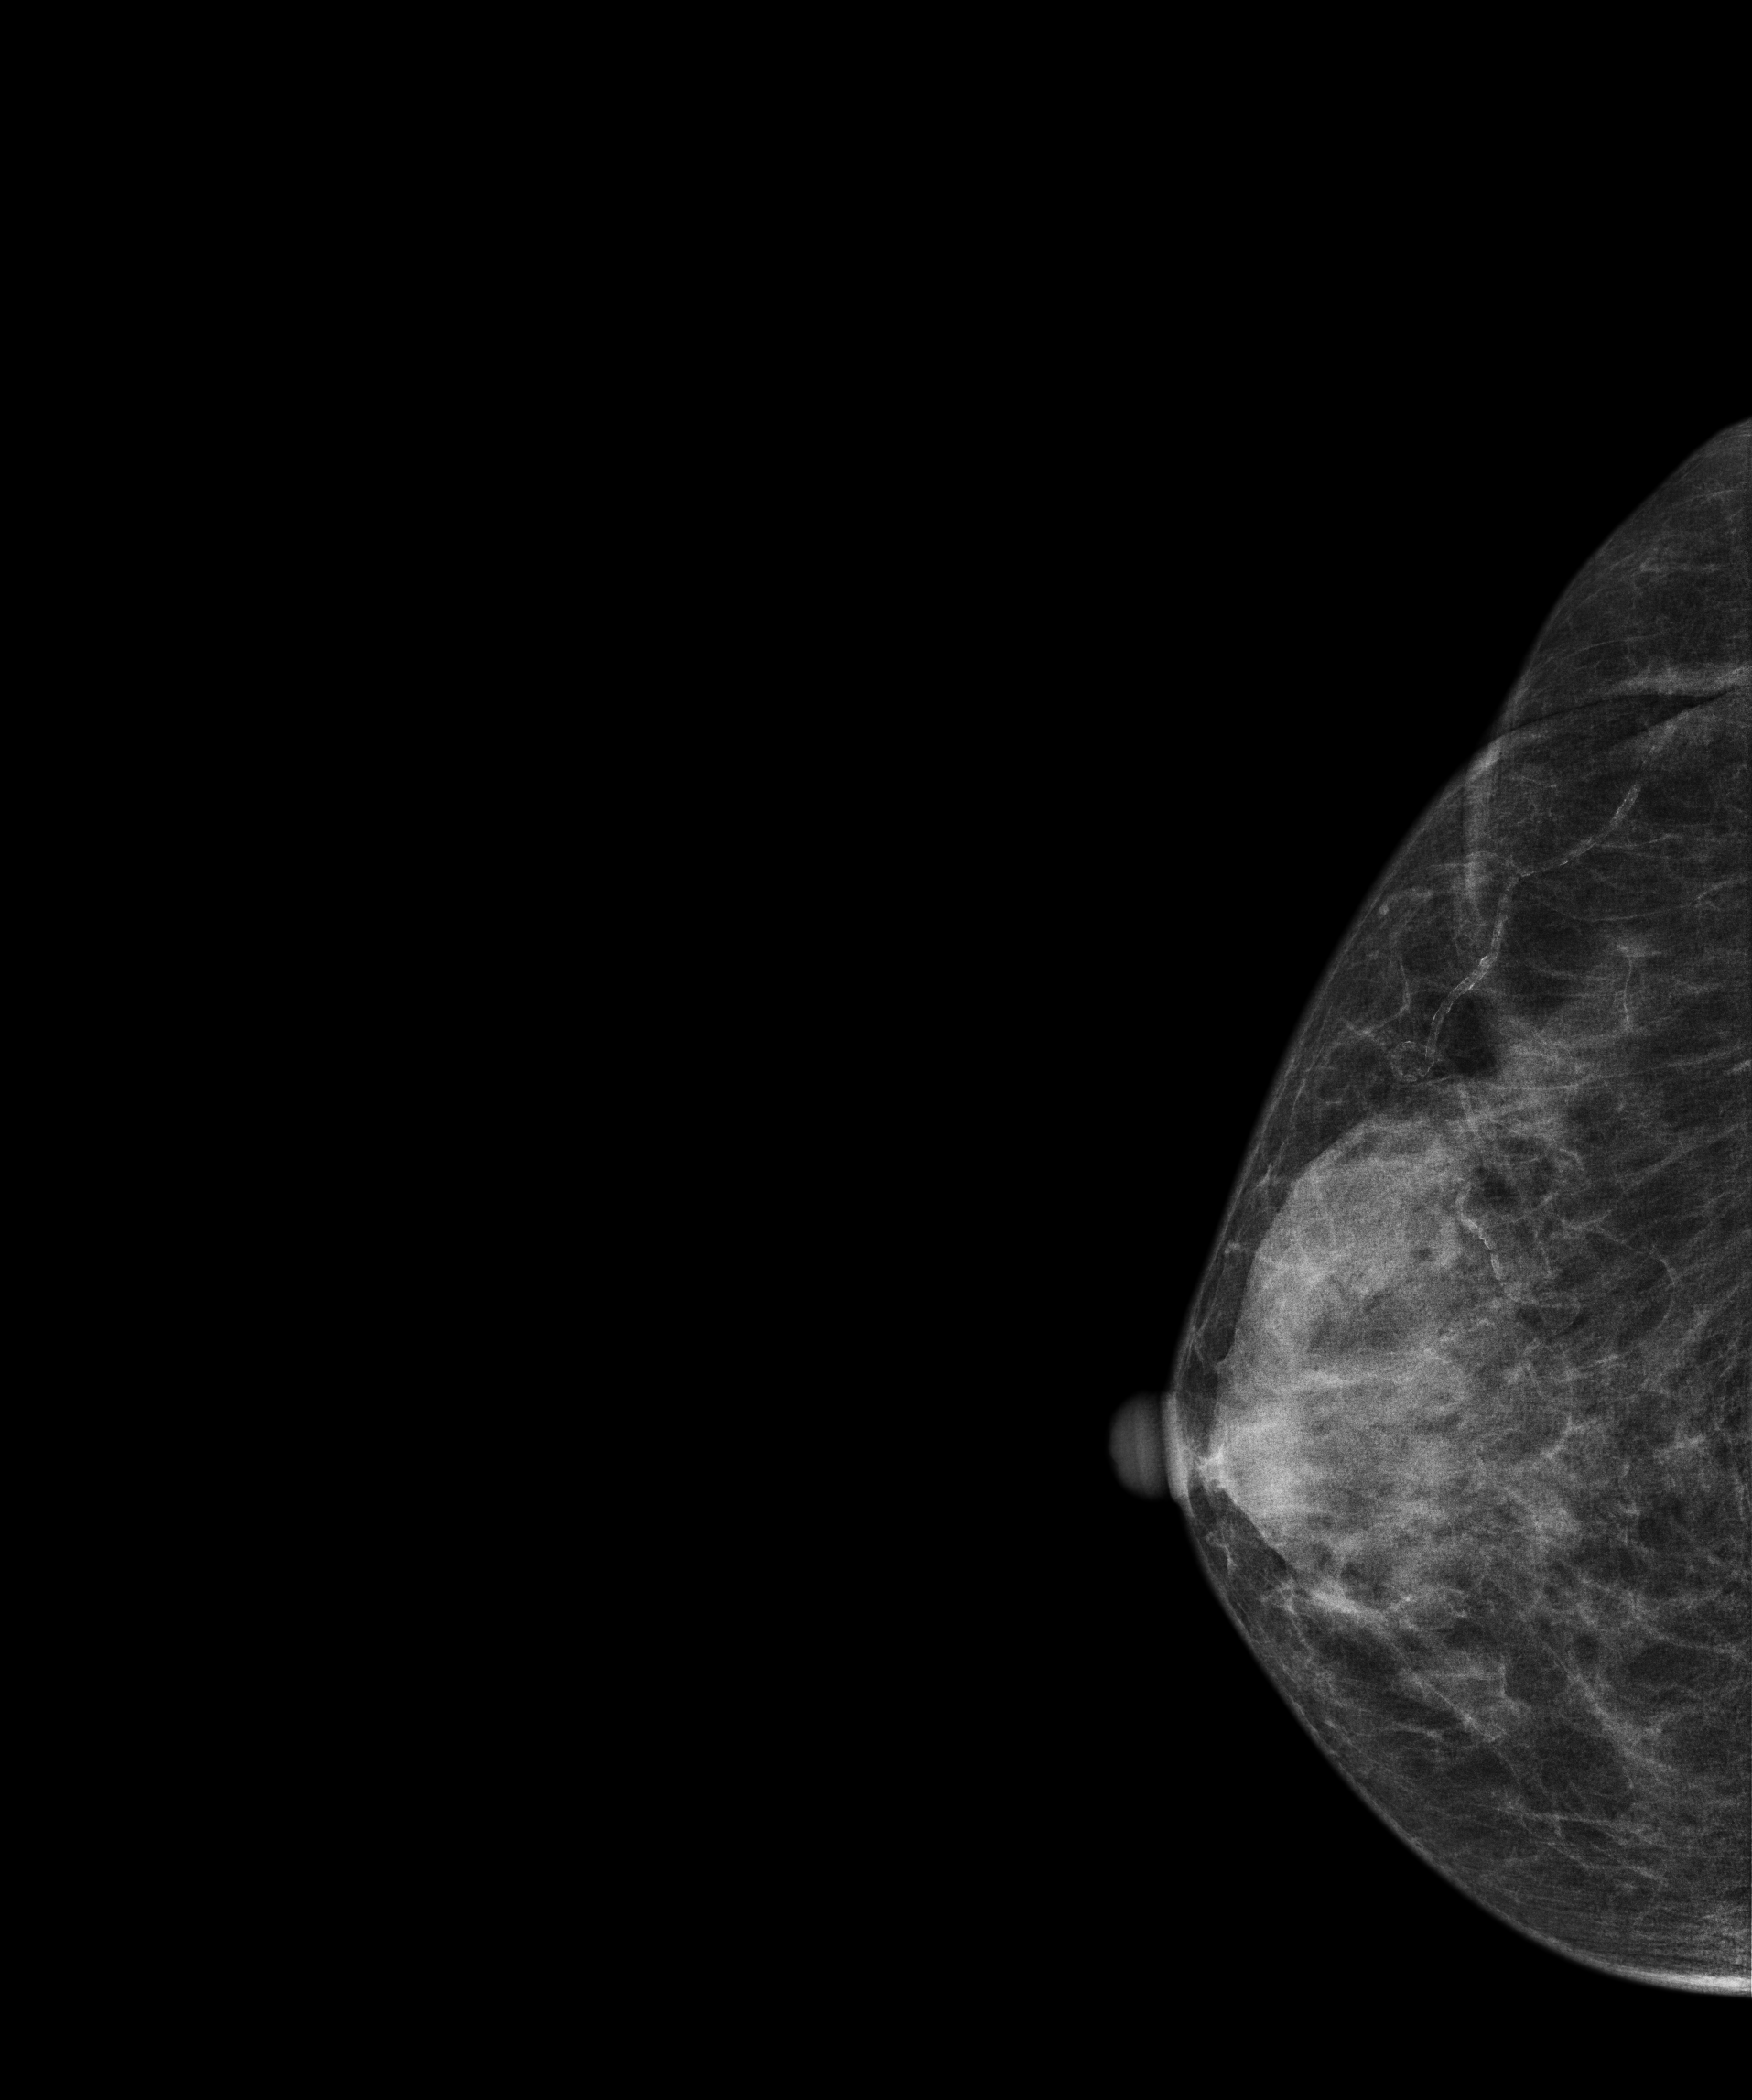
Digital mammography. Right breast, CC projection. 71 y/o patient.
Contralateral breast — no documented abnormality on this side.